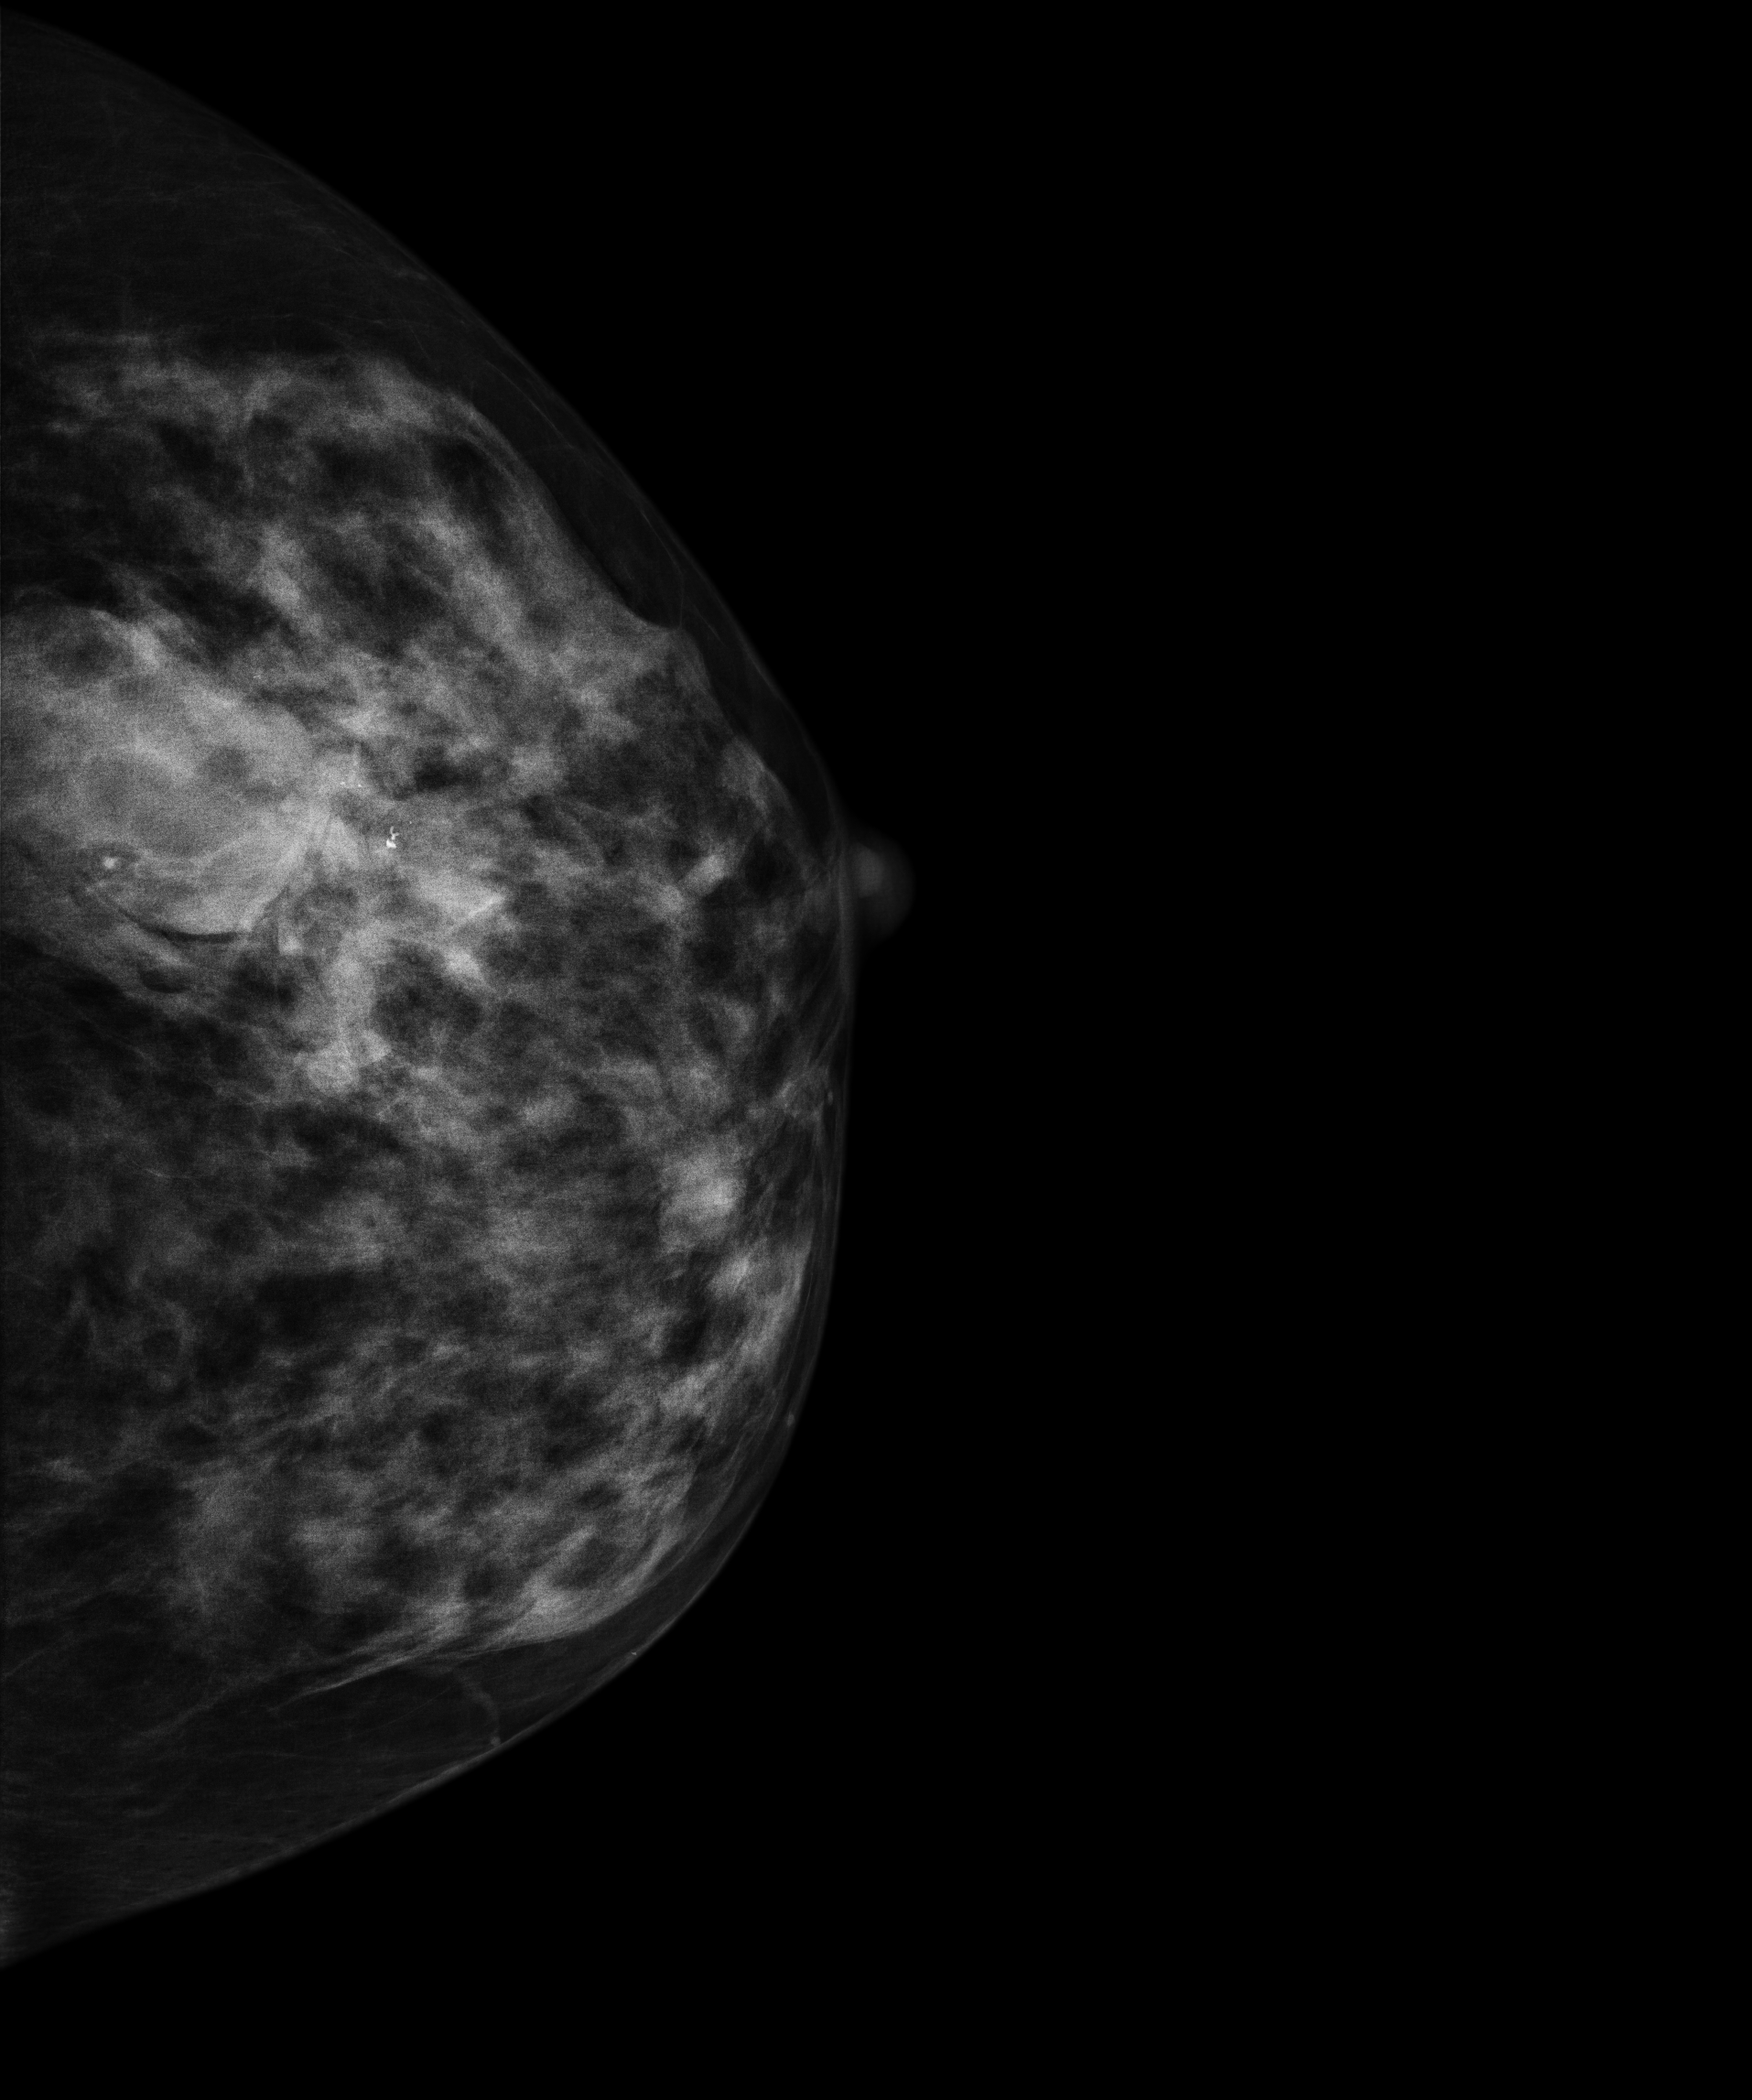
Left-breast mammogram, CC. 46-year-old patient.
This breast has a mass and calcifications, biopsy-proven benign.